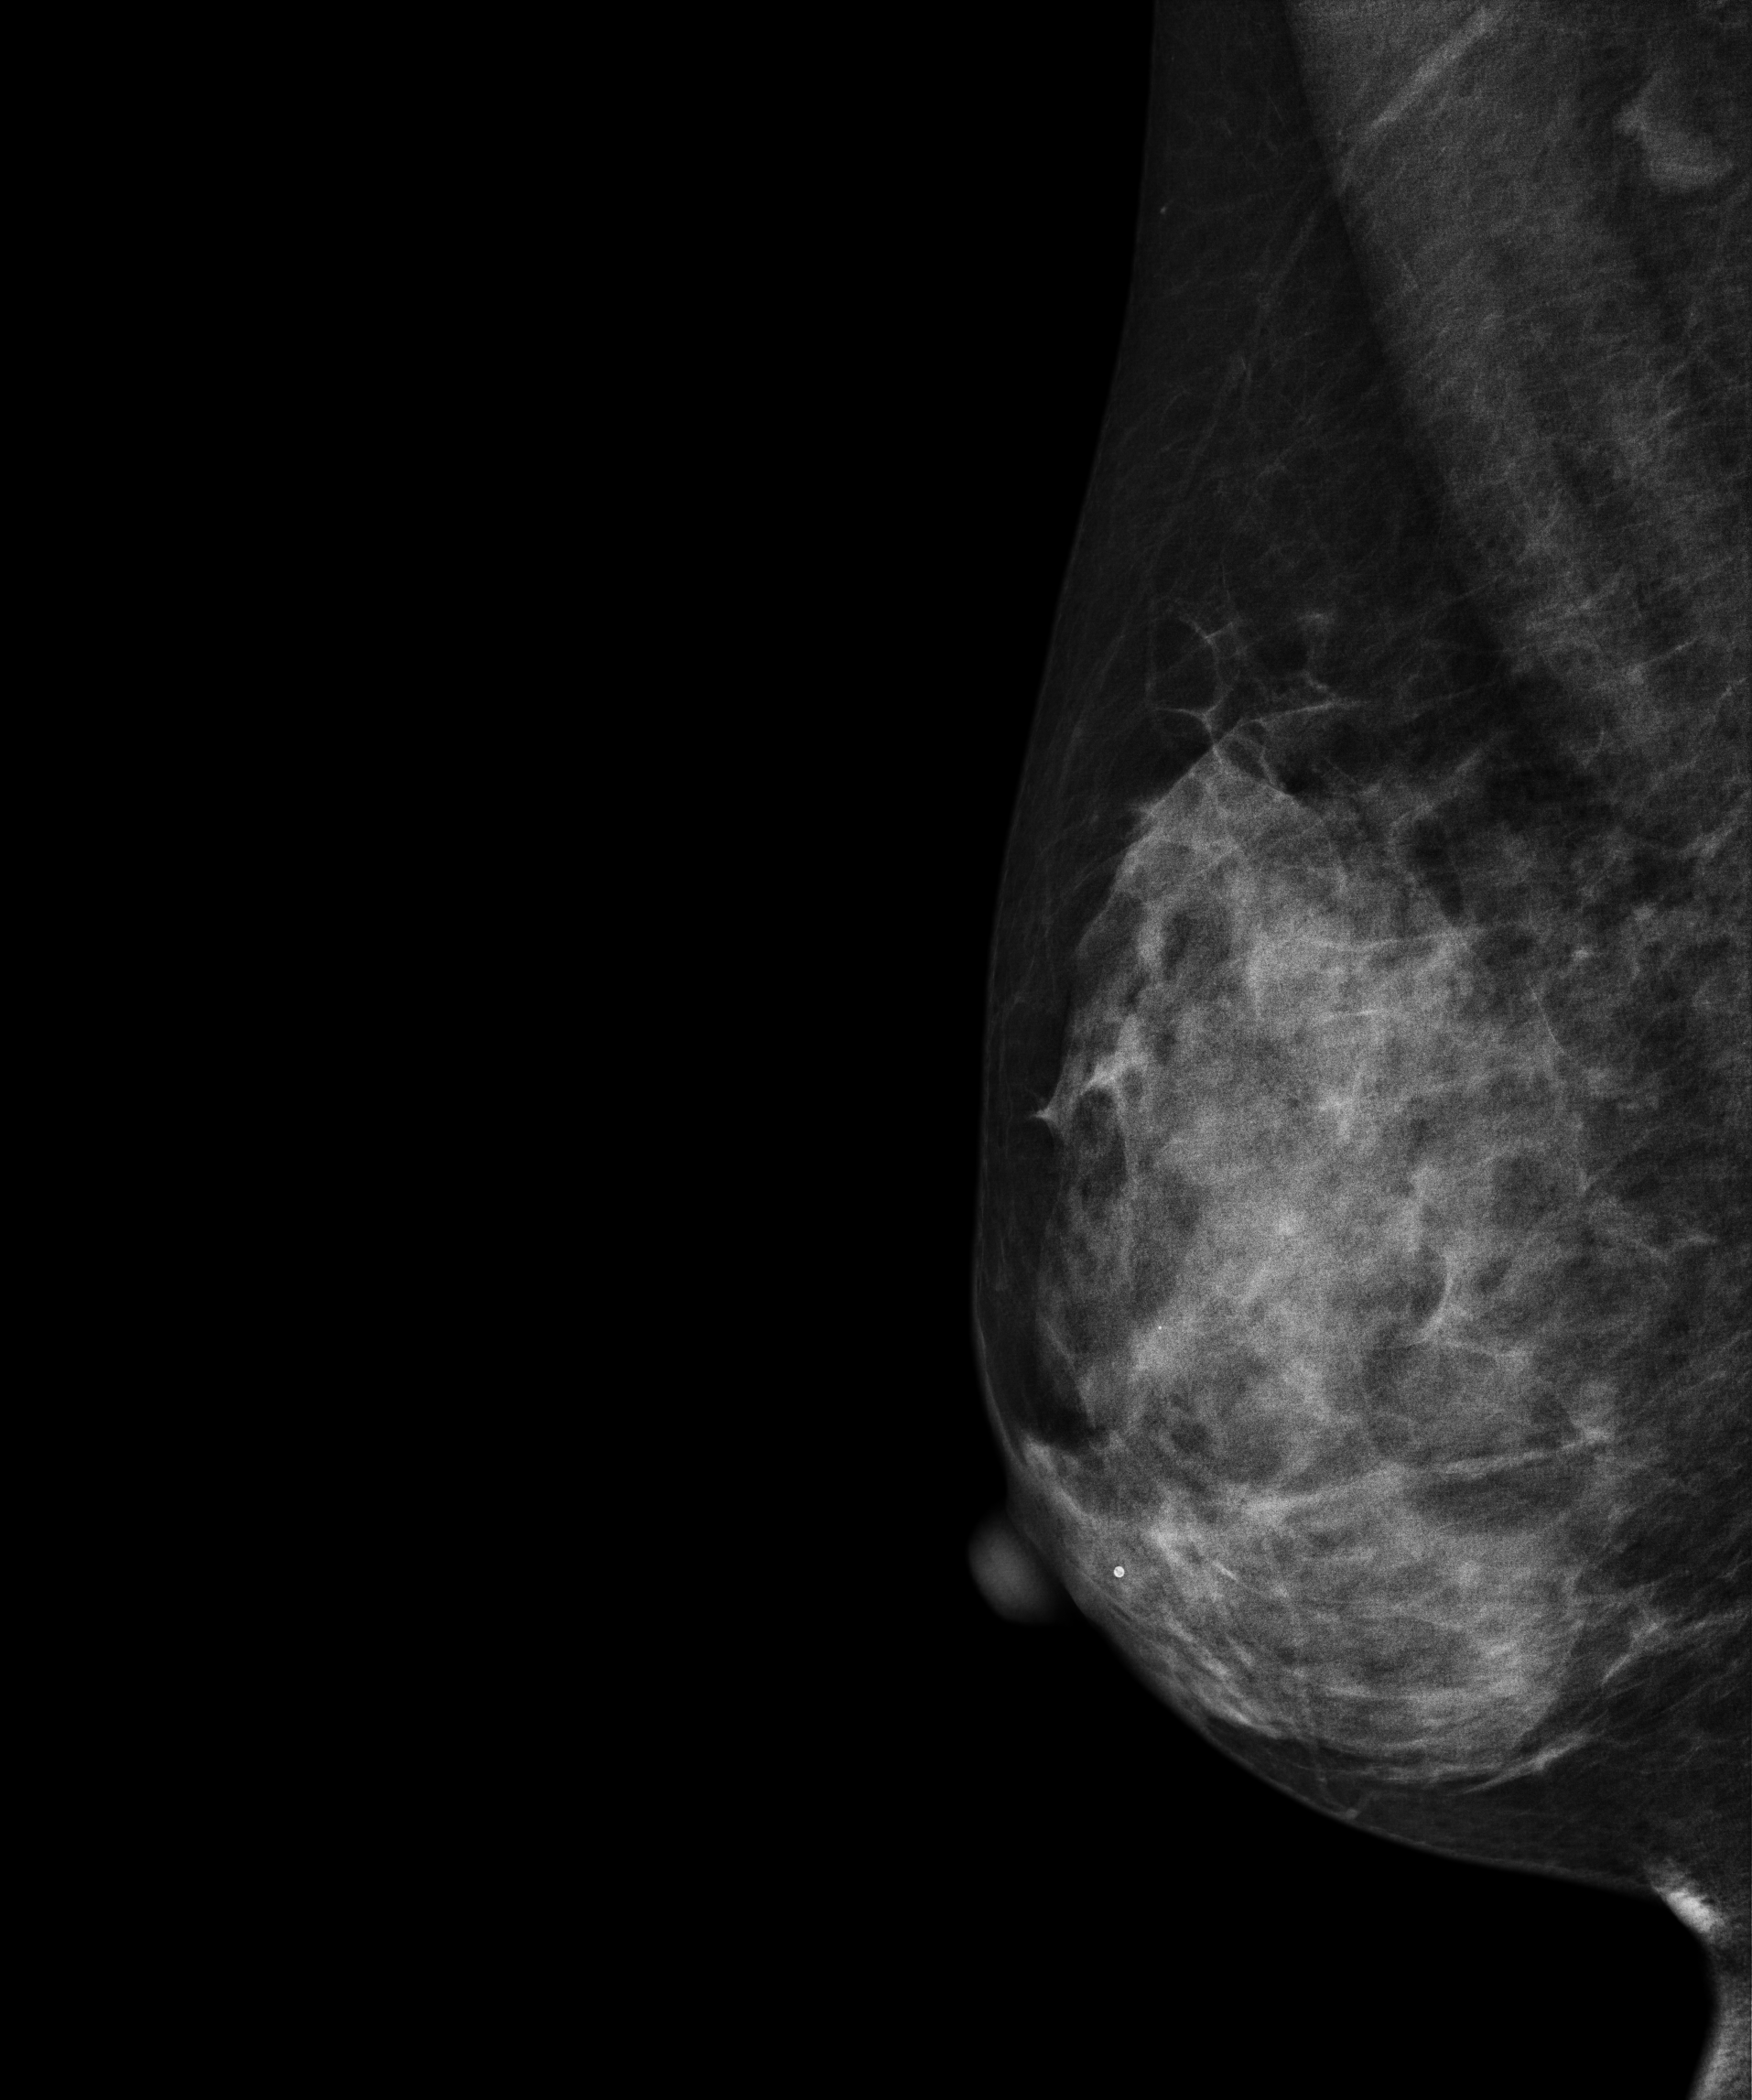
Right-breast mammogram, medio-lateral oblique. 43-year-old patient.
Contralateral breast — no documented abnormality on this side.